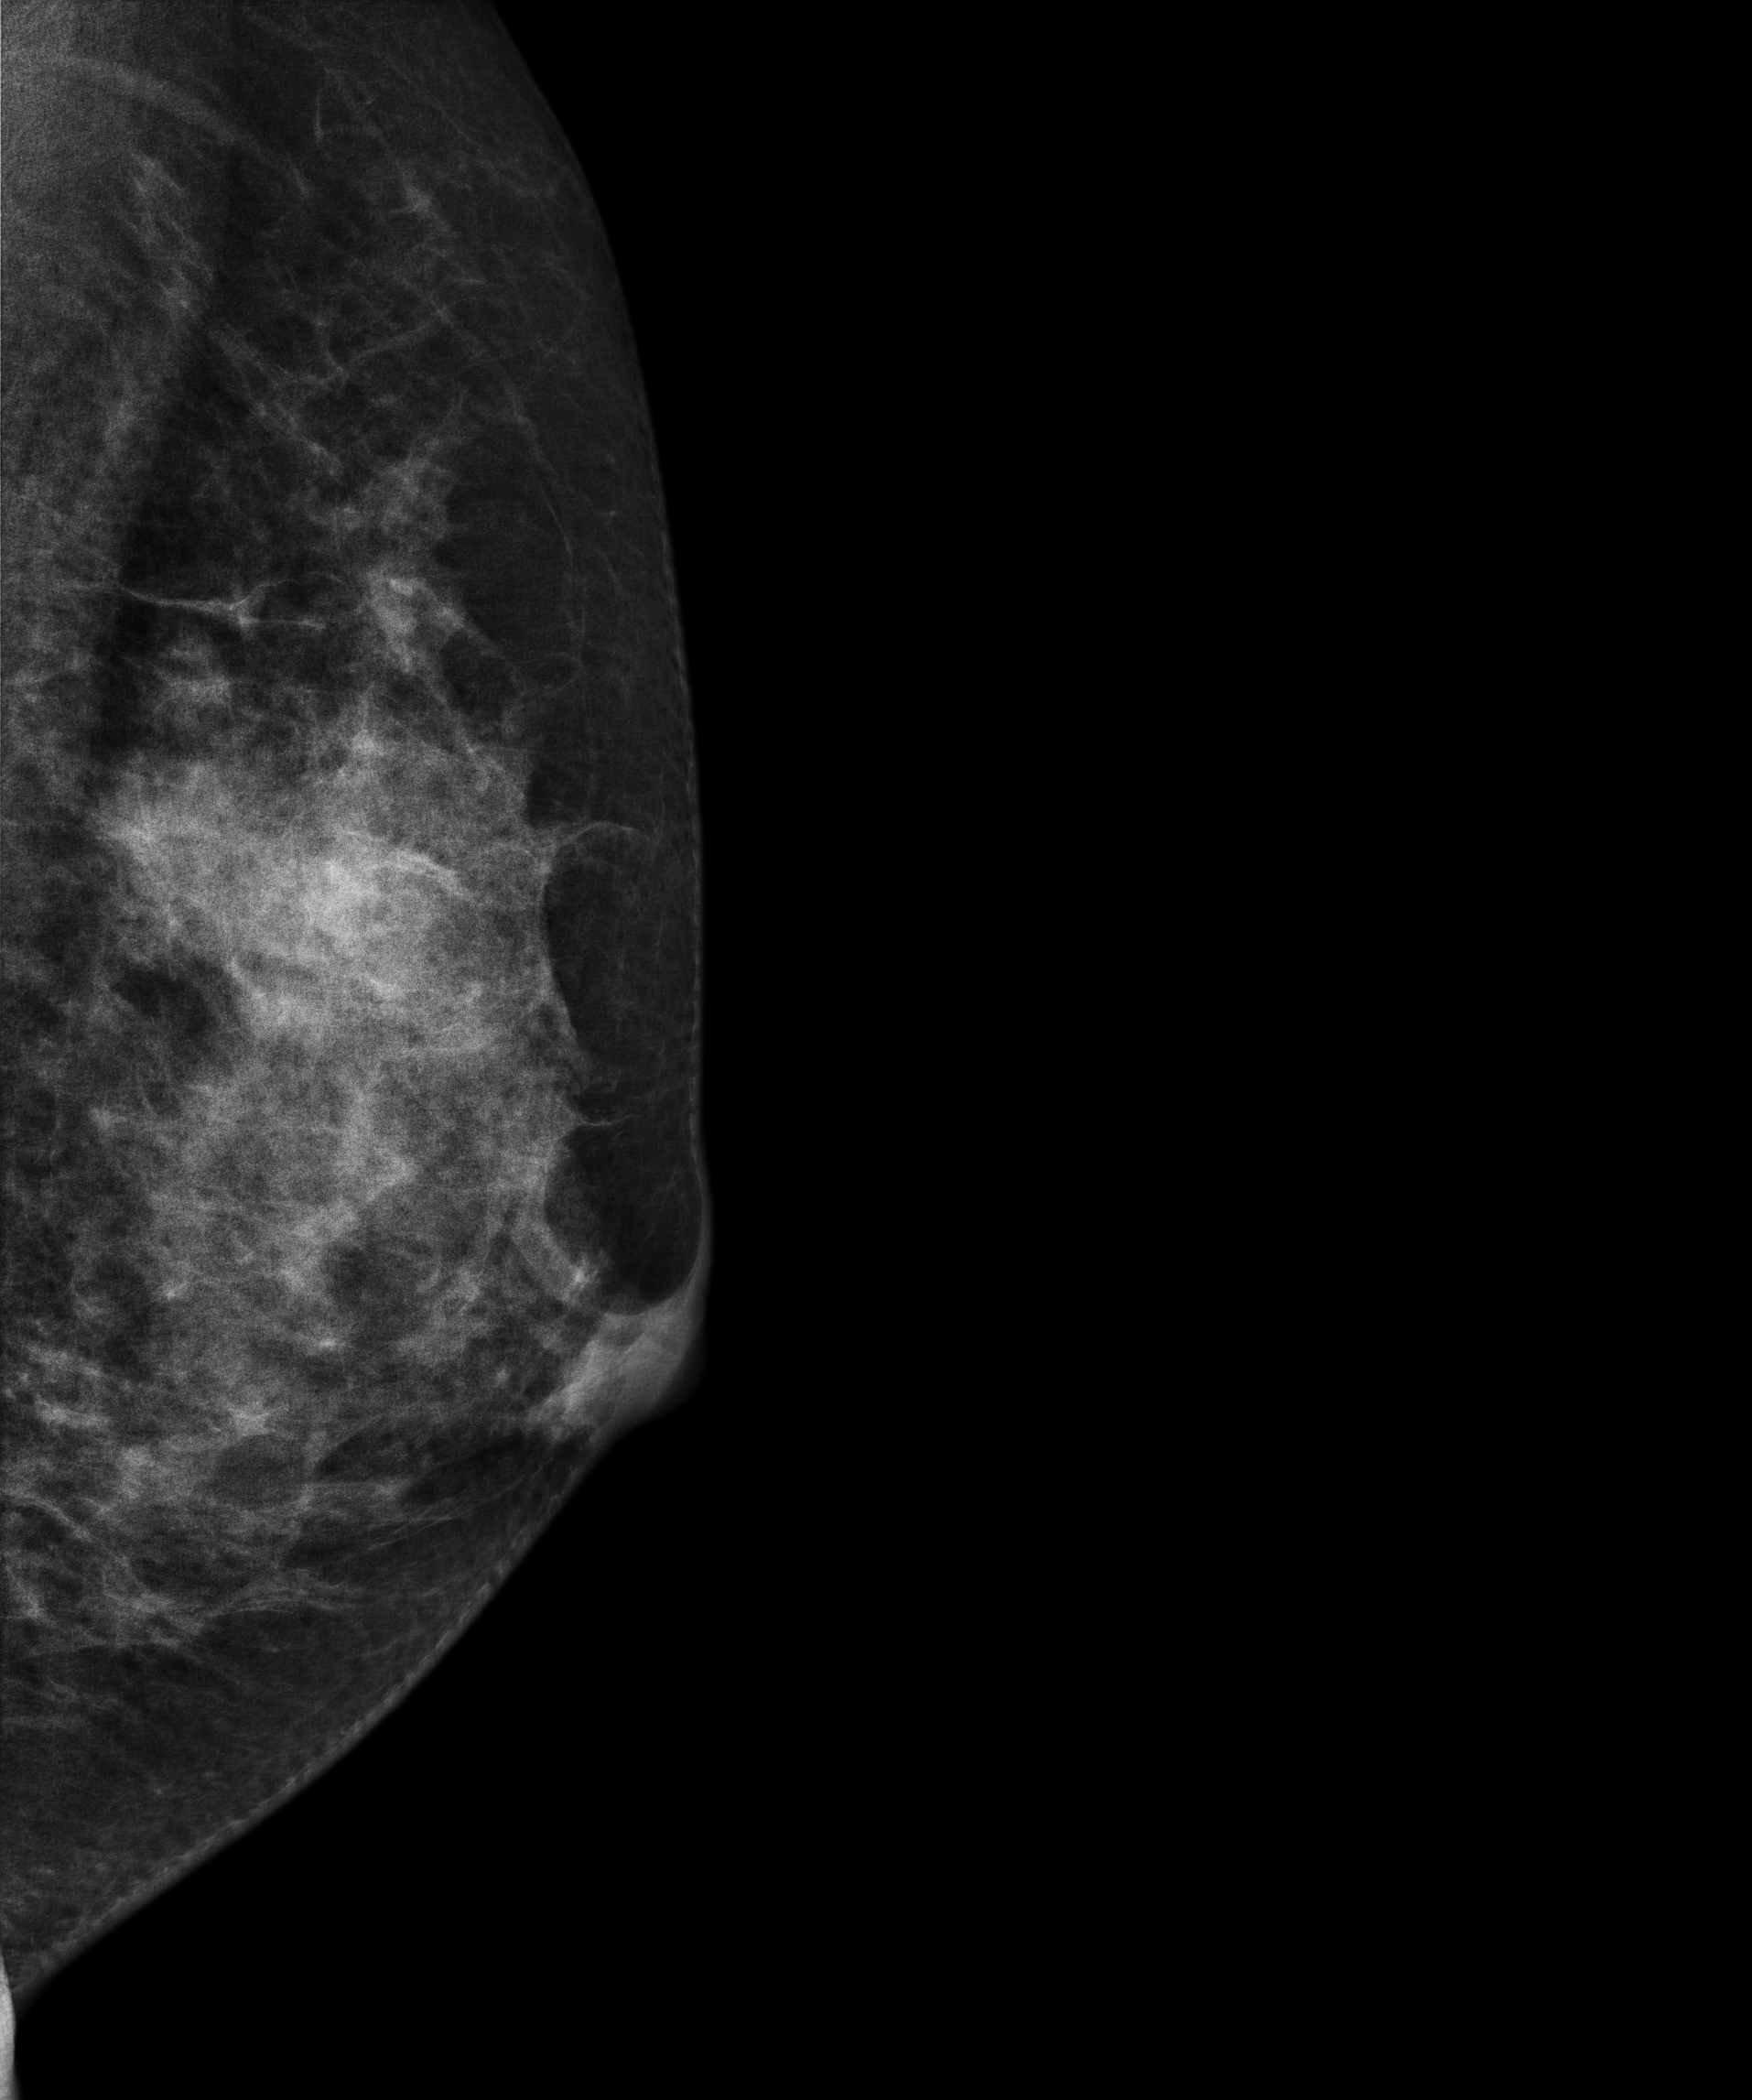
Left-breast mammogram, MLO. Patient age 32.
This breast has a mass, biopsy-proven malignant. Molecular subtype: triple-negative.